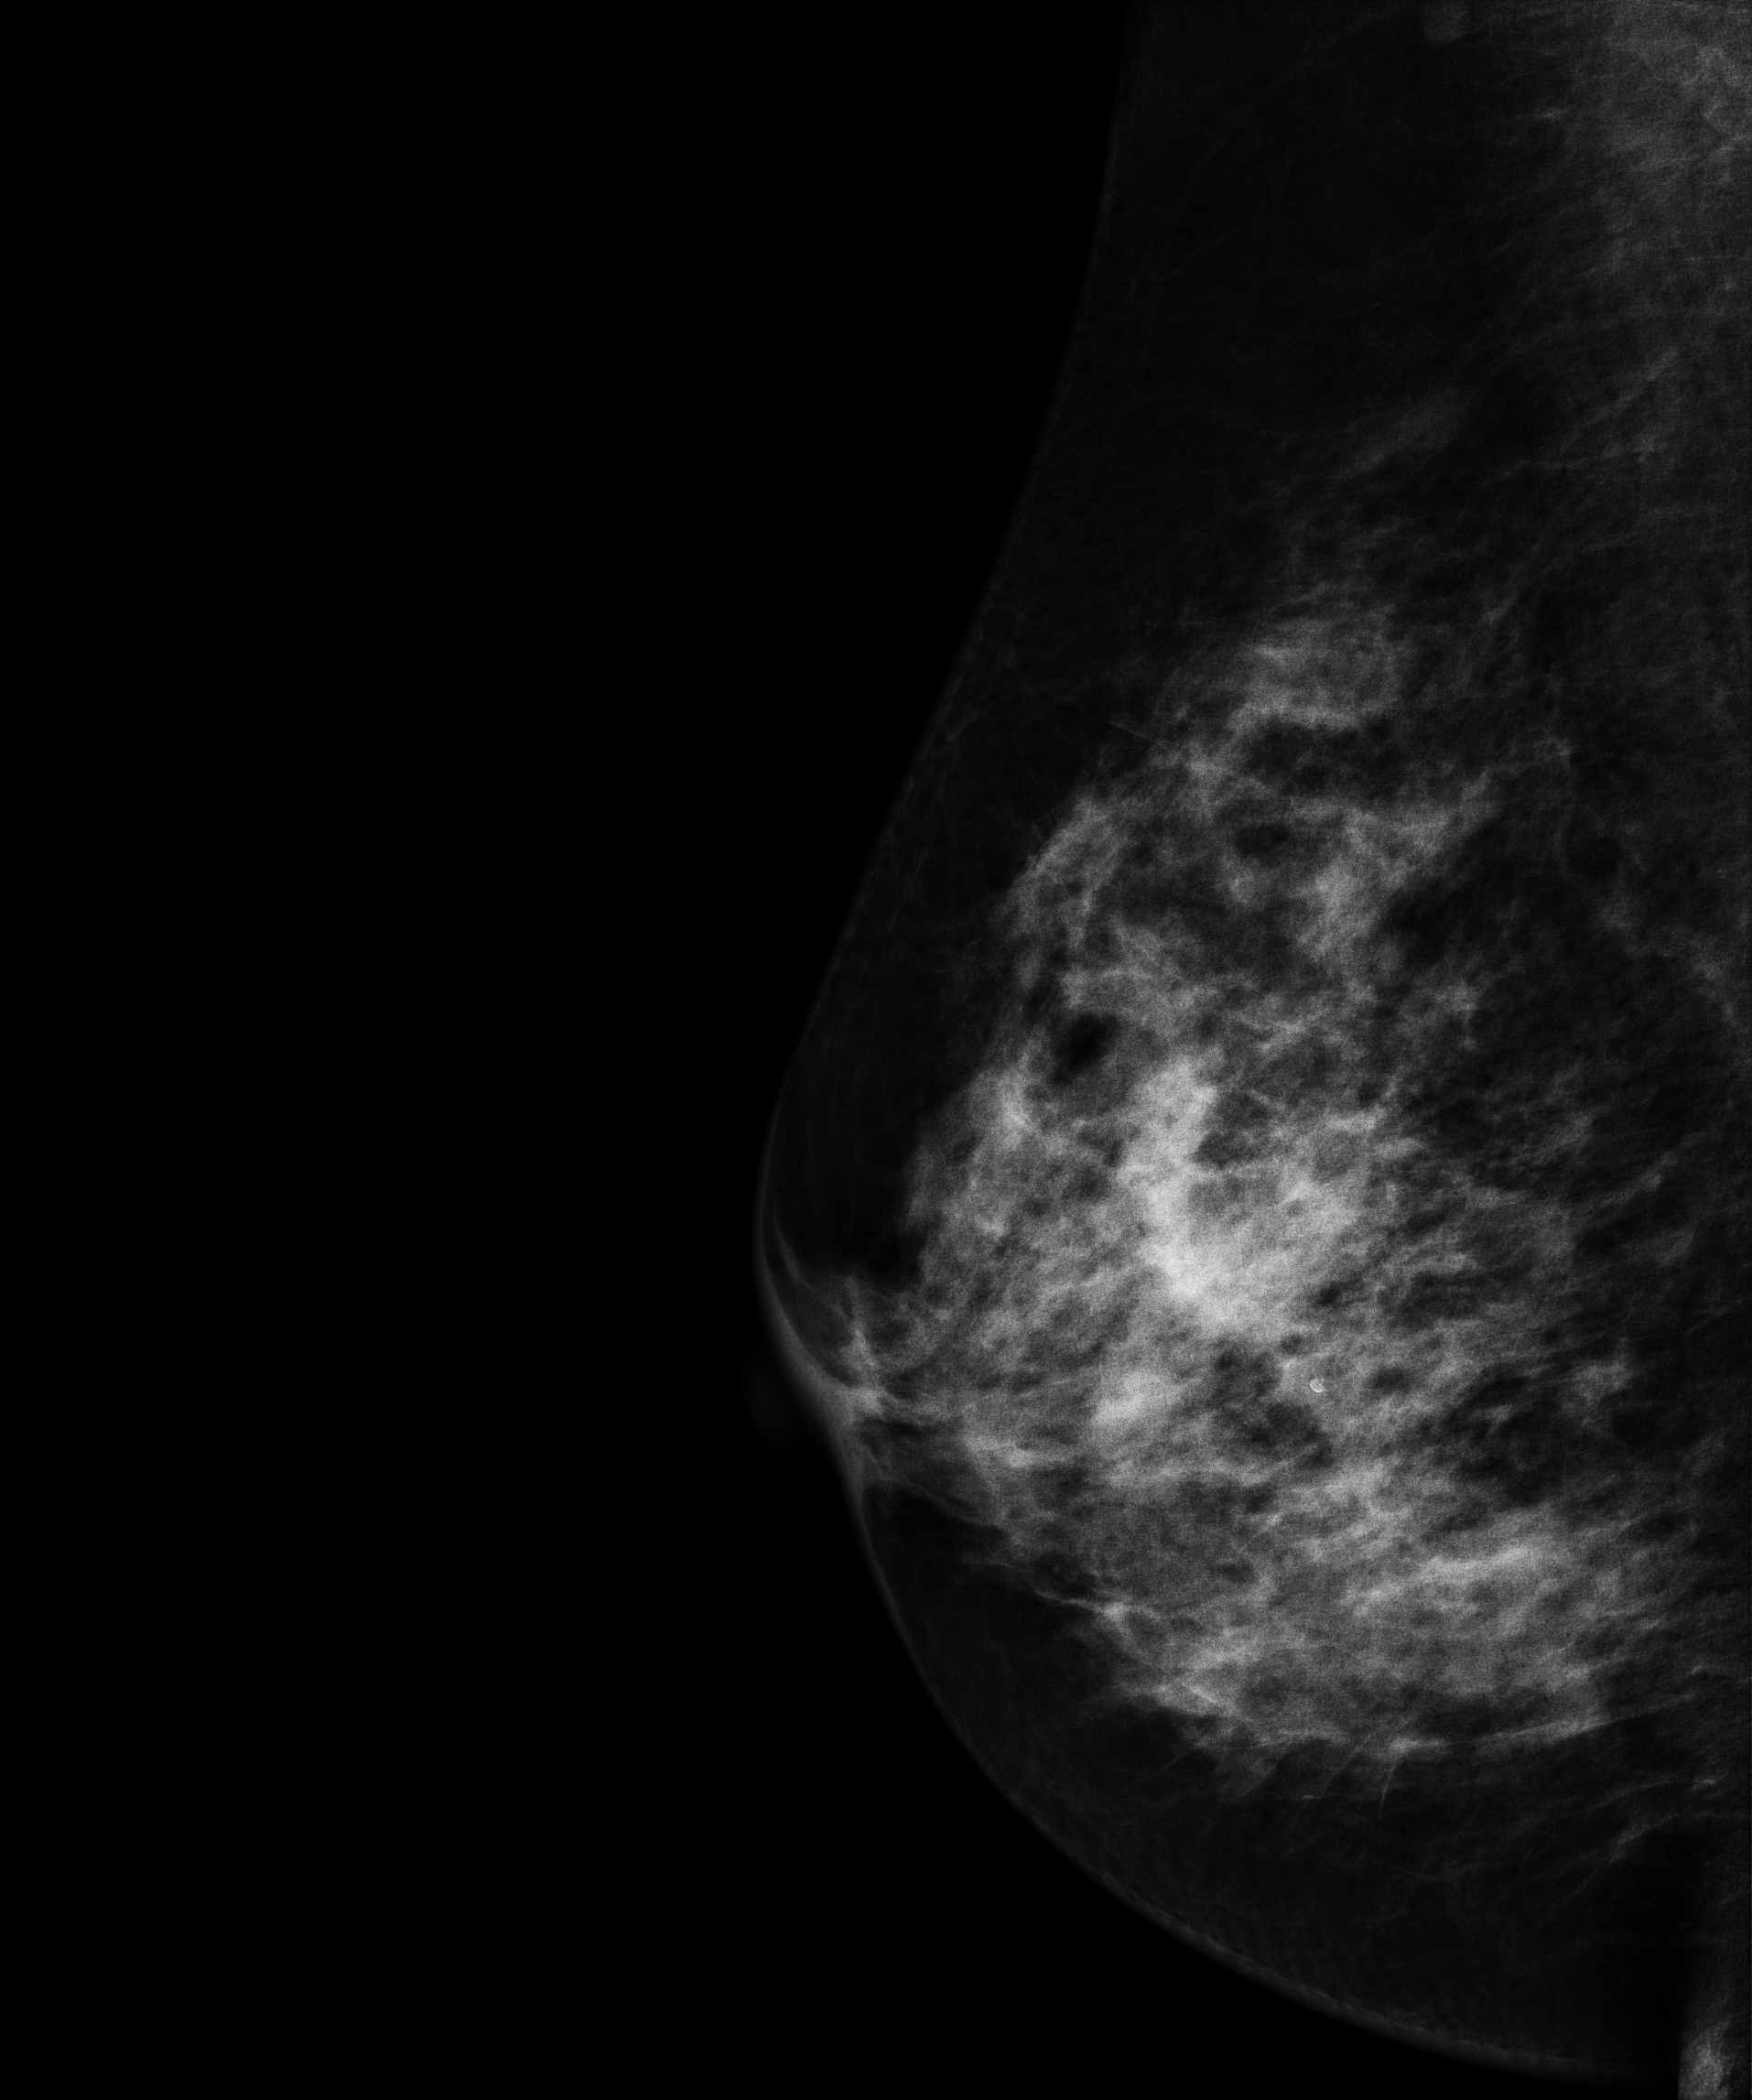
Mammogram, right breast, MLO view. 55-year-old patient.
This breast has a mass, pathology-confirmed malignant. Molecular subtype: HER2-enriched.